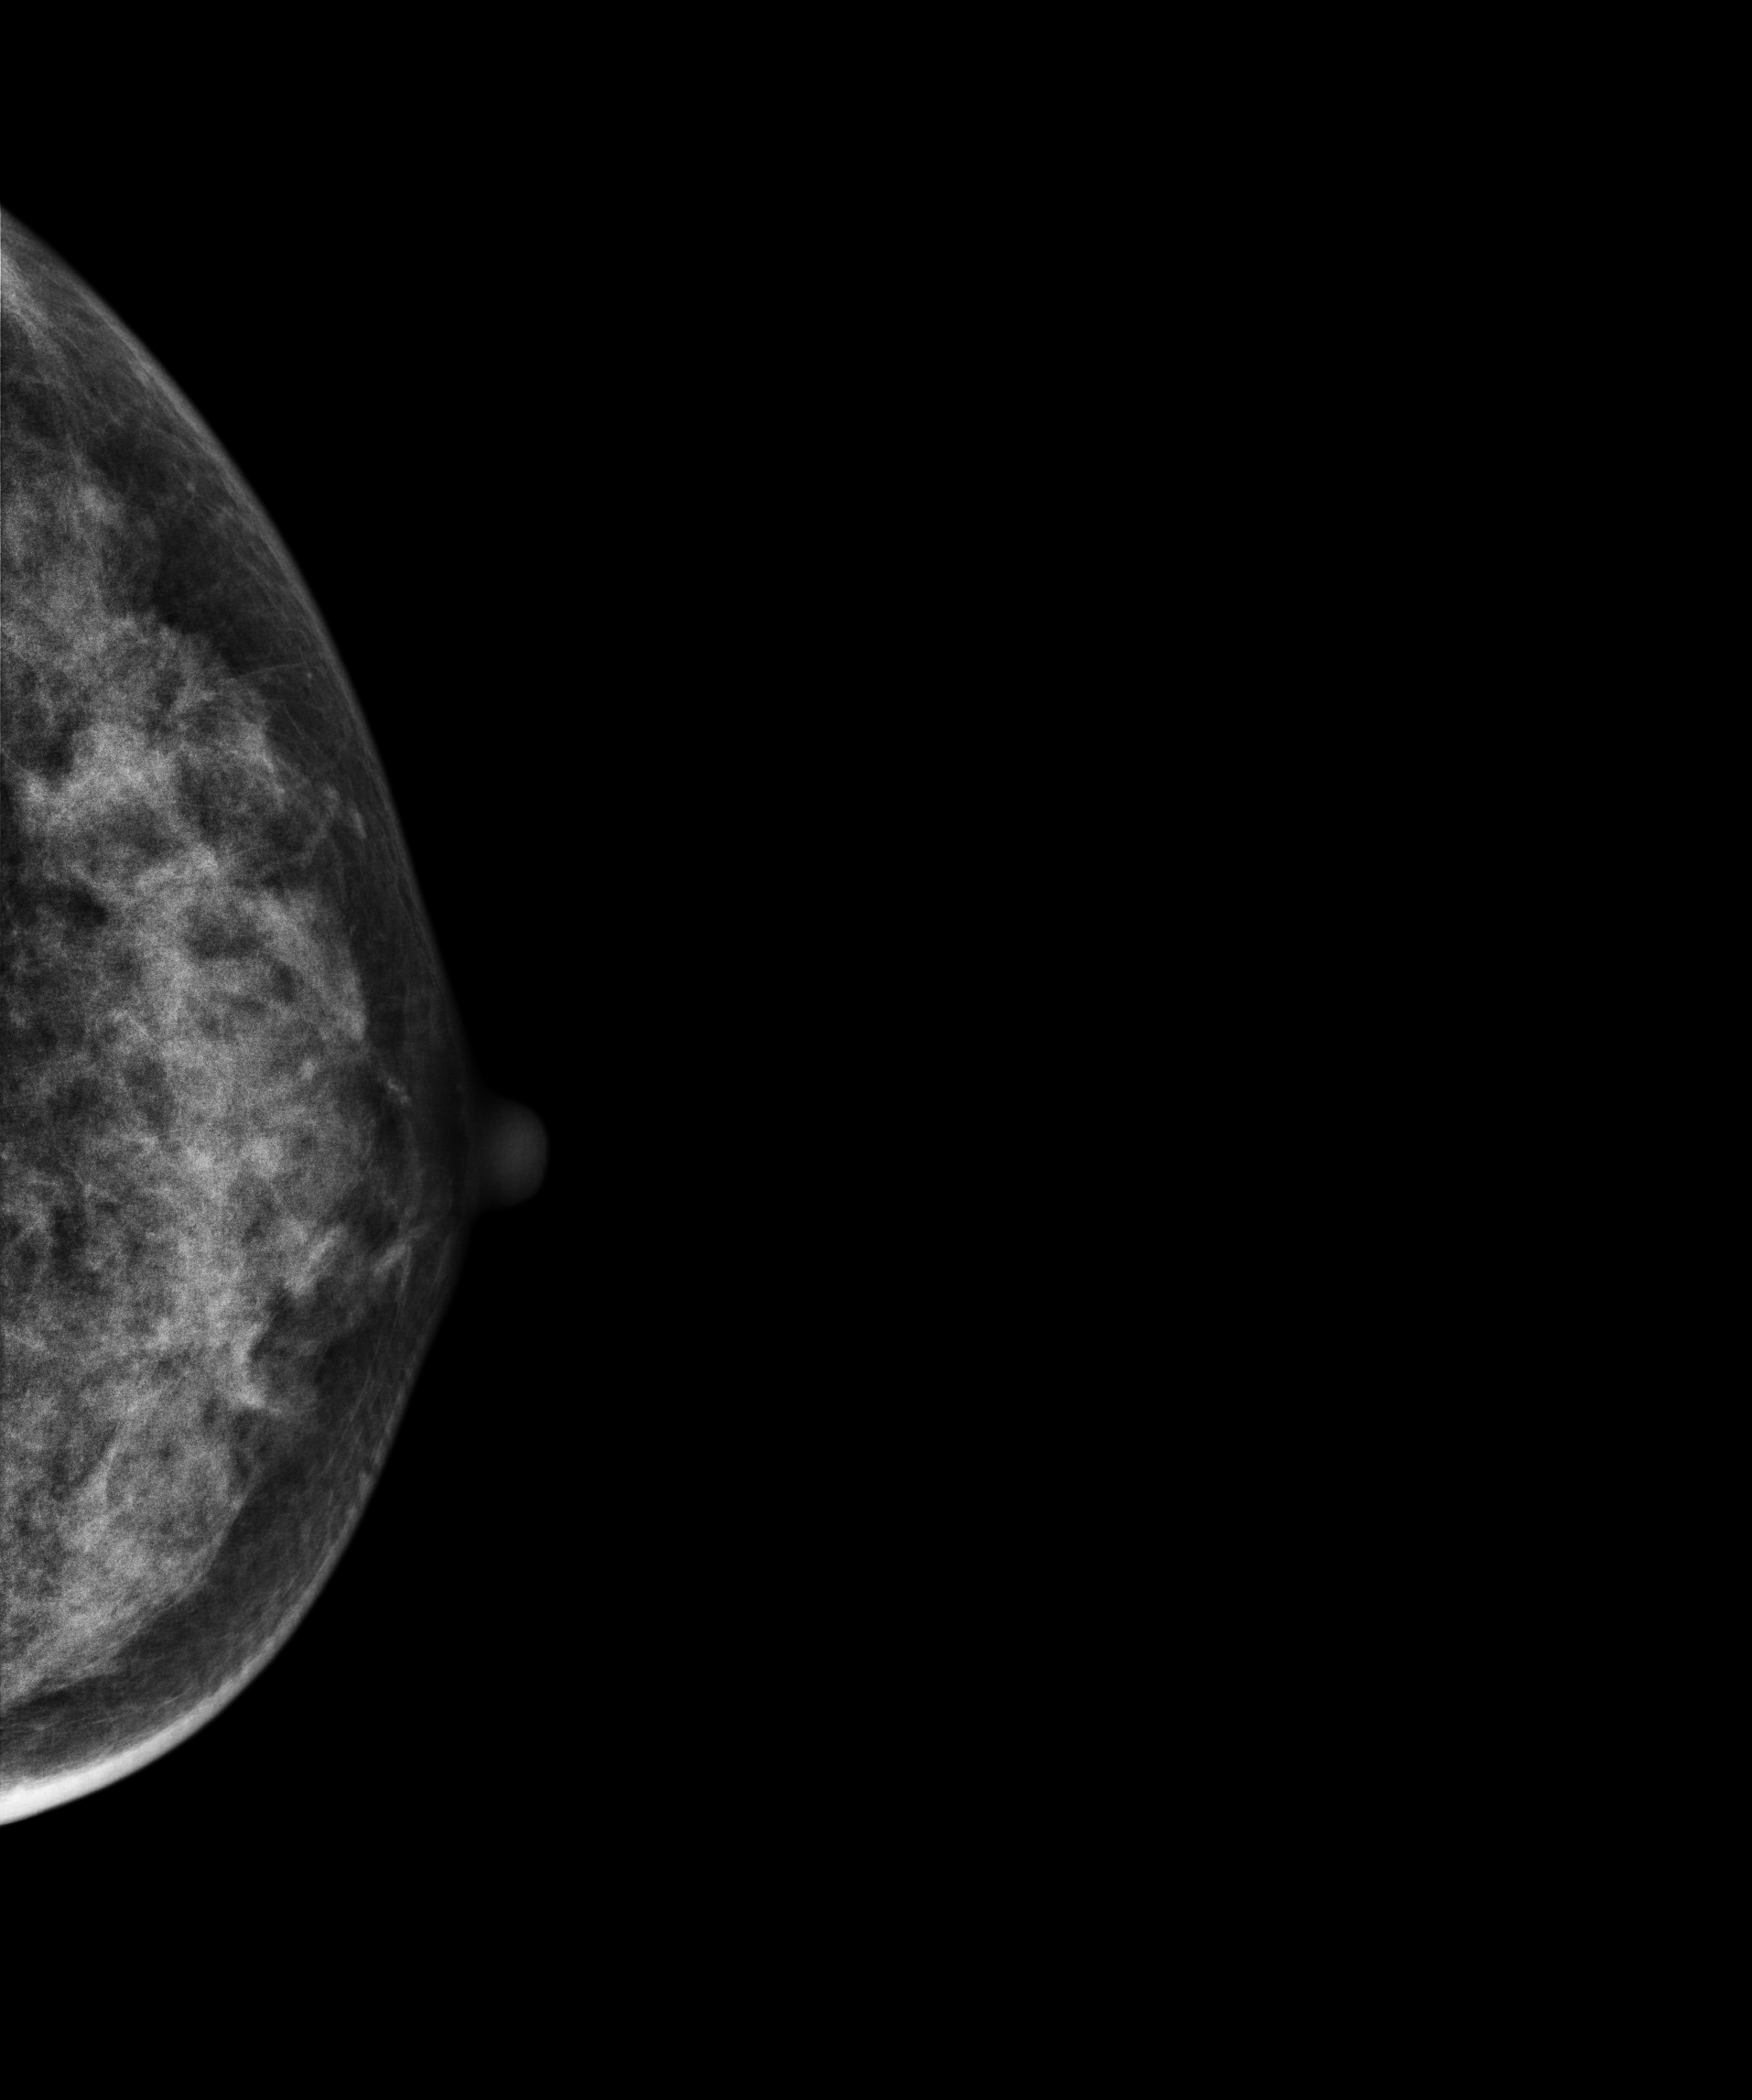
Left-breast mammogram, cranio-caudal. 43 y/o patient.
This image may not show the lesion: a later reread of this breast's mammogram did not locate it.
This breast has a mass, biopsy-confirmed benign.